Mammogram, right breast, MLO view. 25 y/o patient.
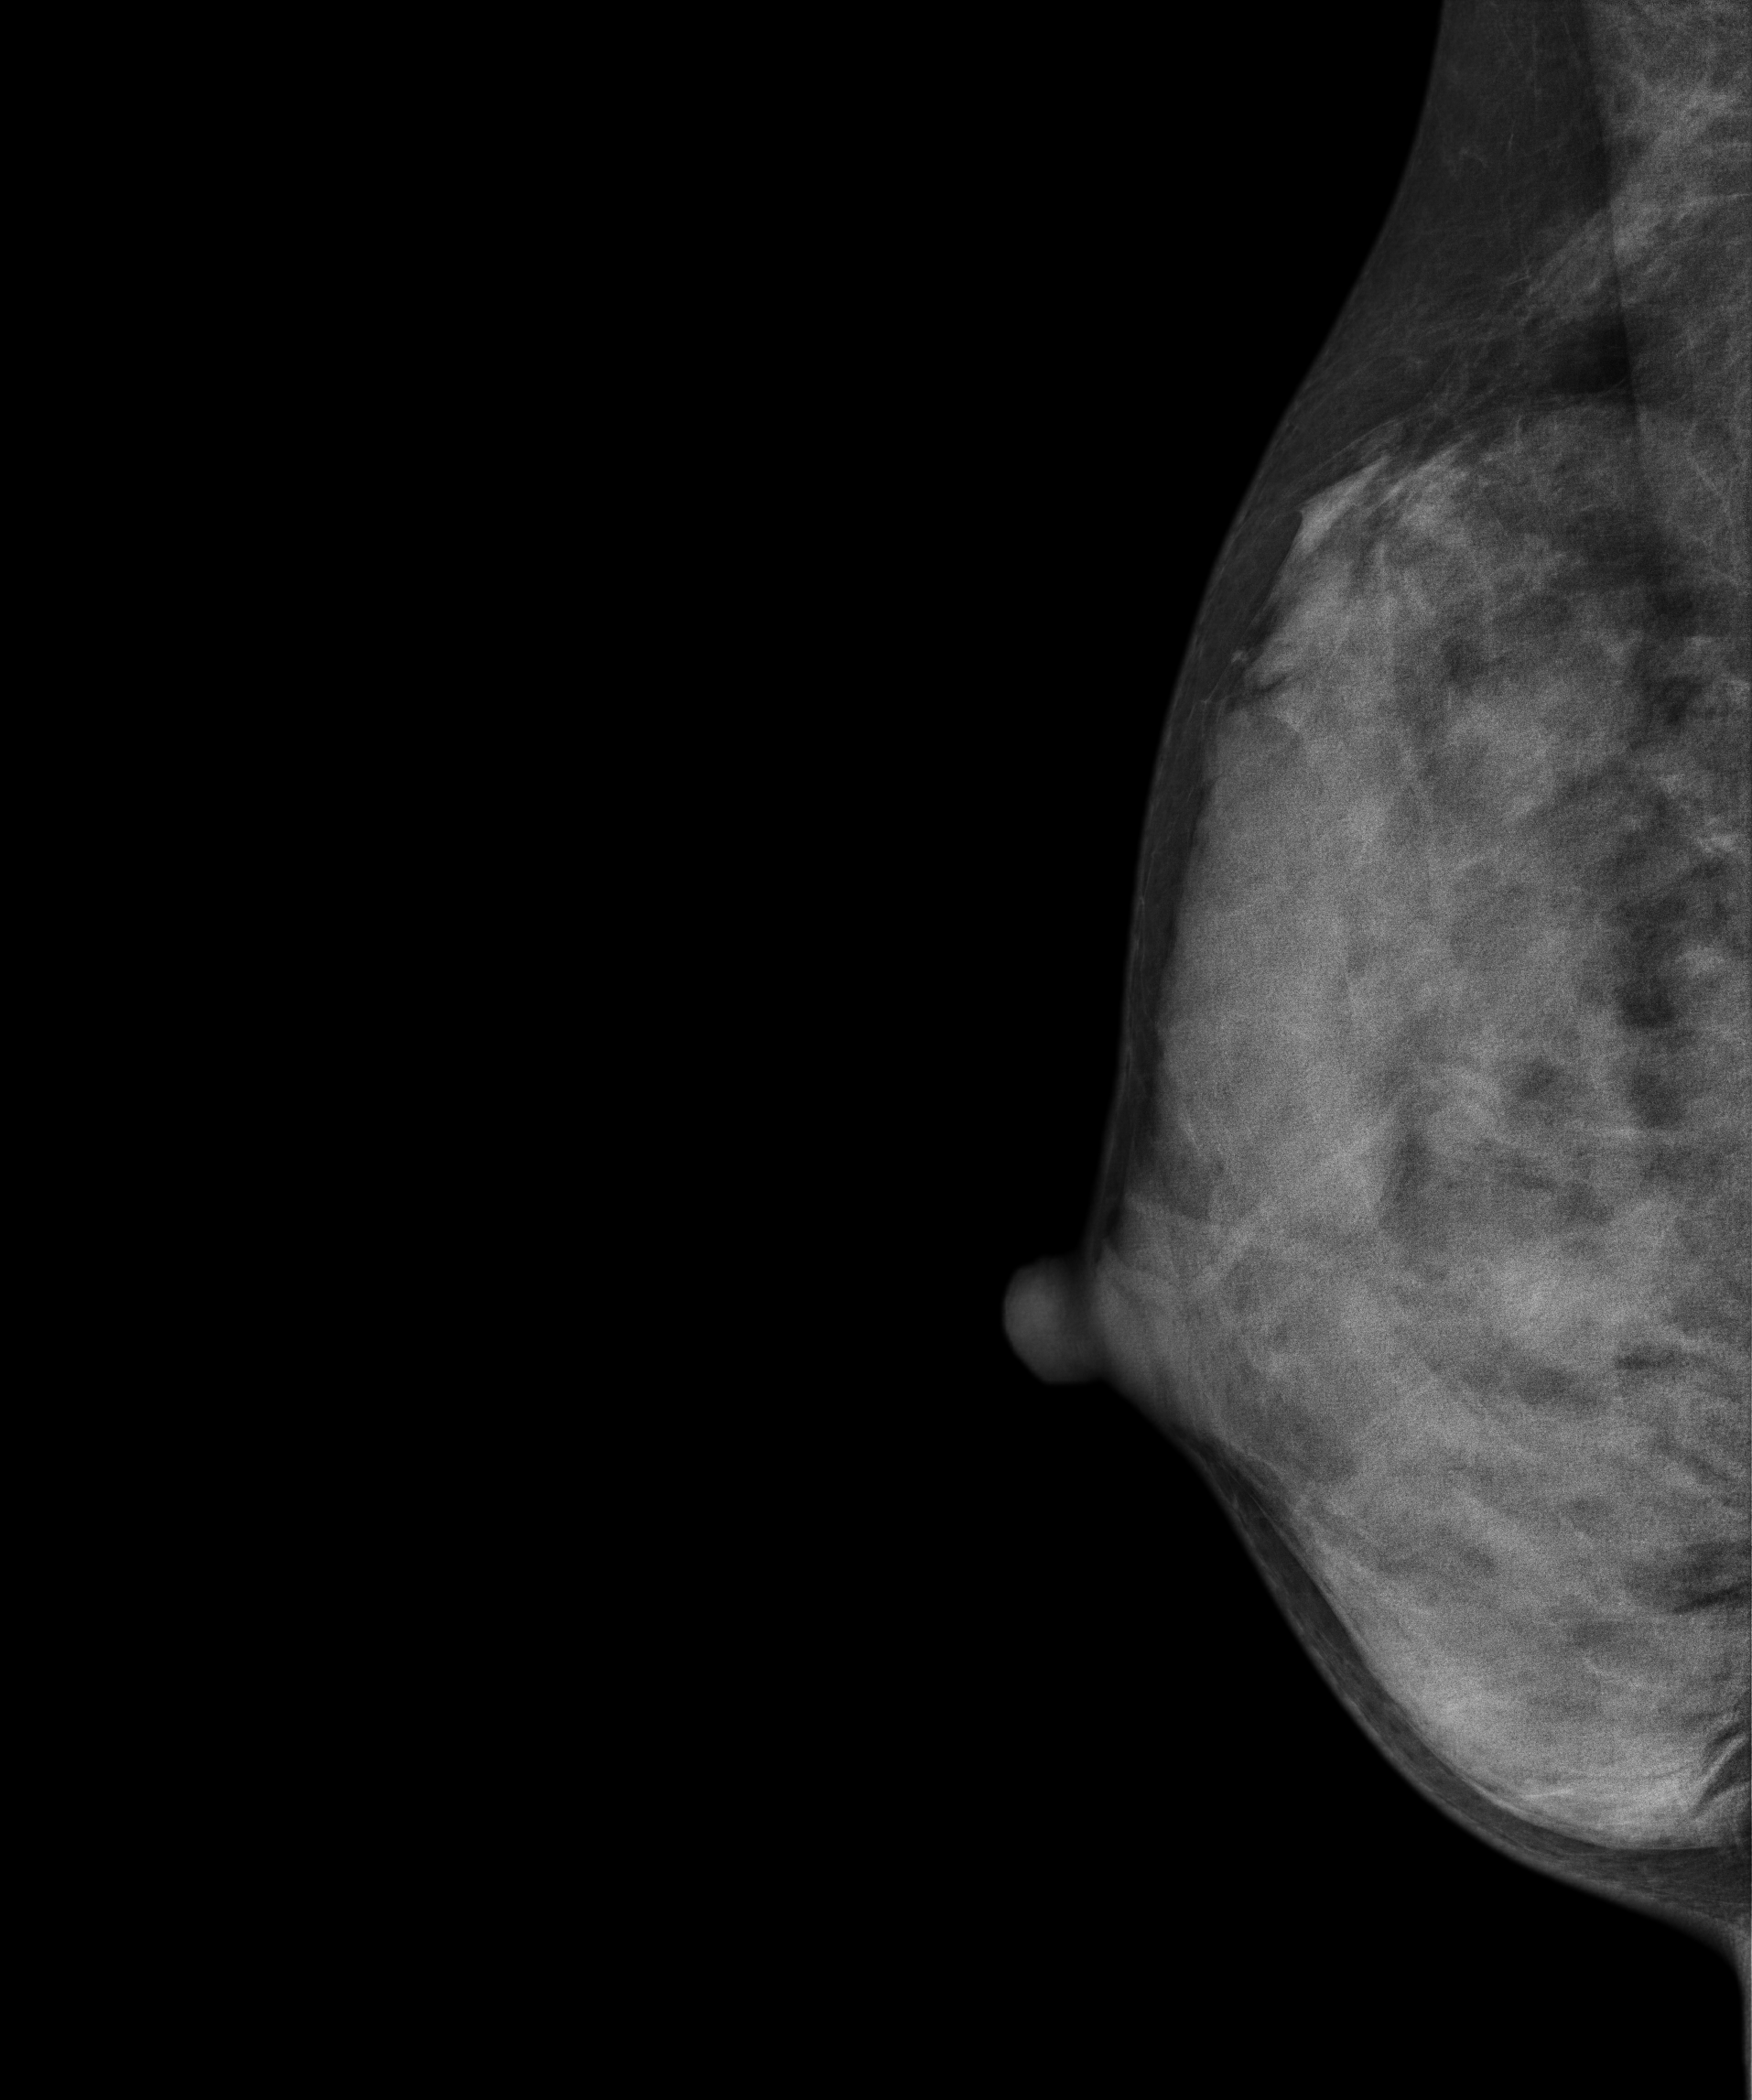
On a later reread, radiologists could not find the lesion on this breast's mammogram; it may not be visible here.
This breast has a mass, histologically confirmed benign.